Left-breast mammogram, medio-lateral oblique. Patient age 48.
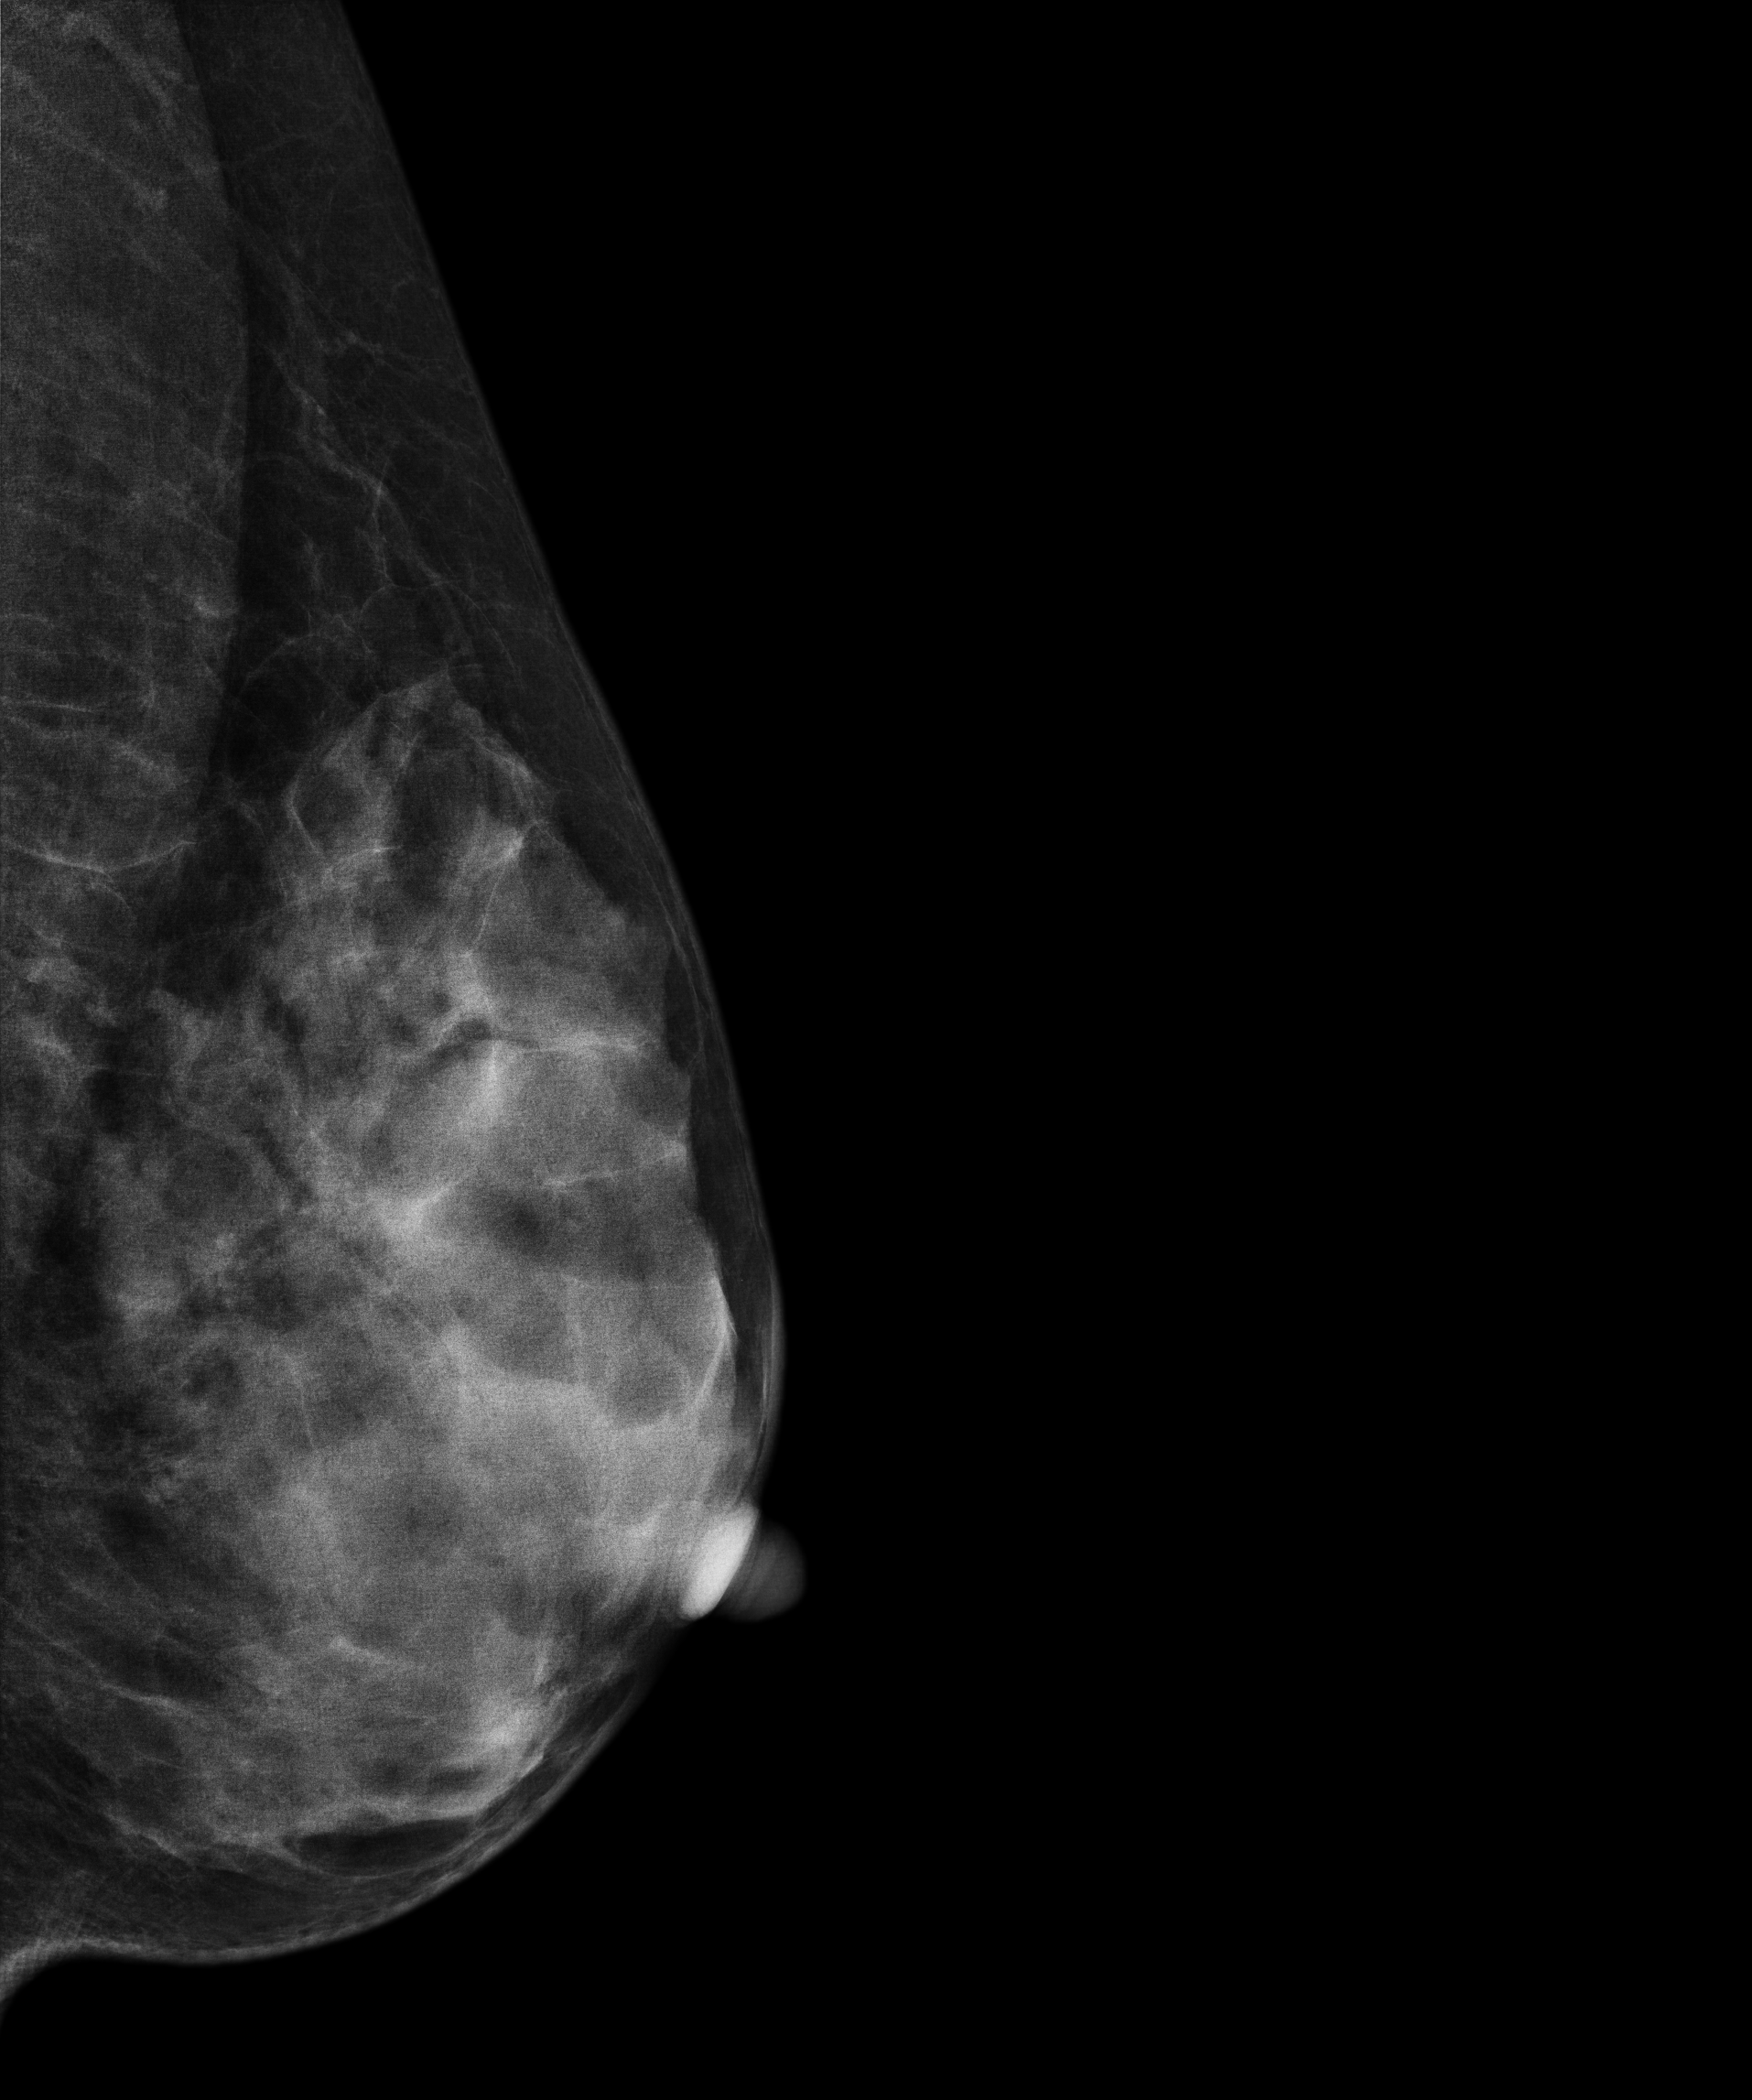
Contralateral breast — no documented abnormality on this side.